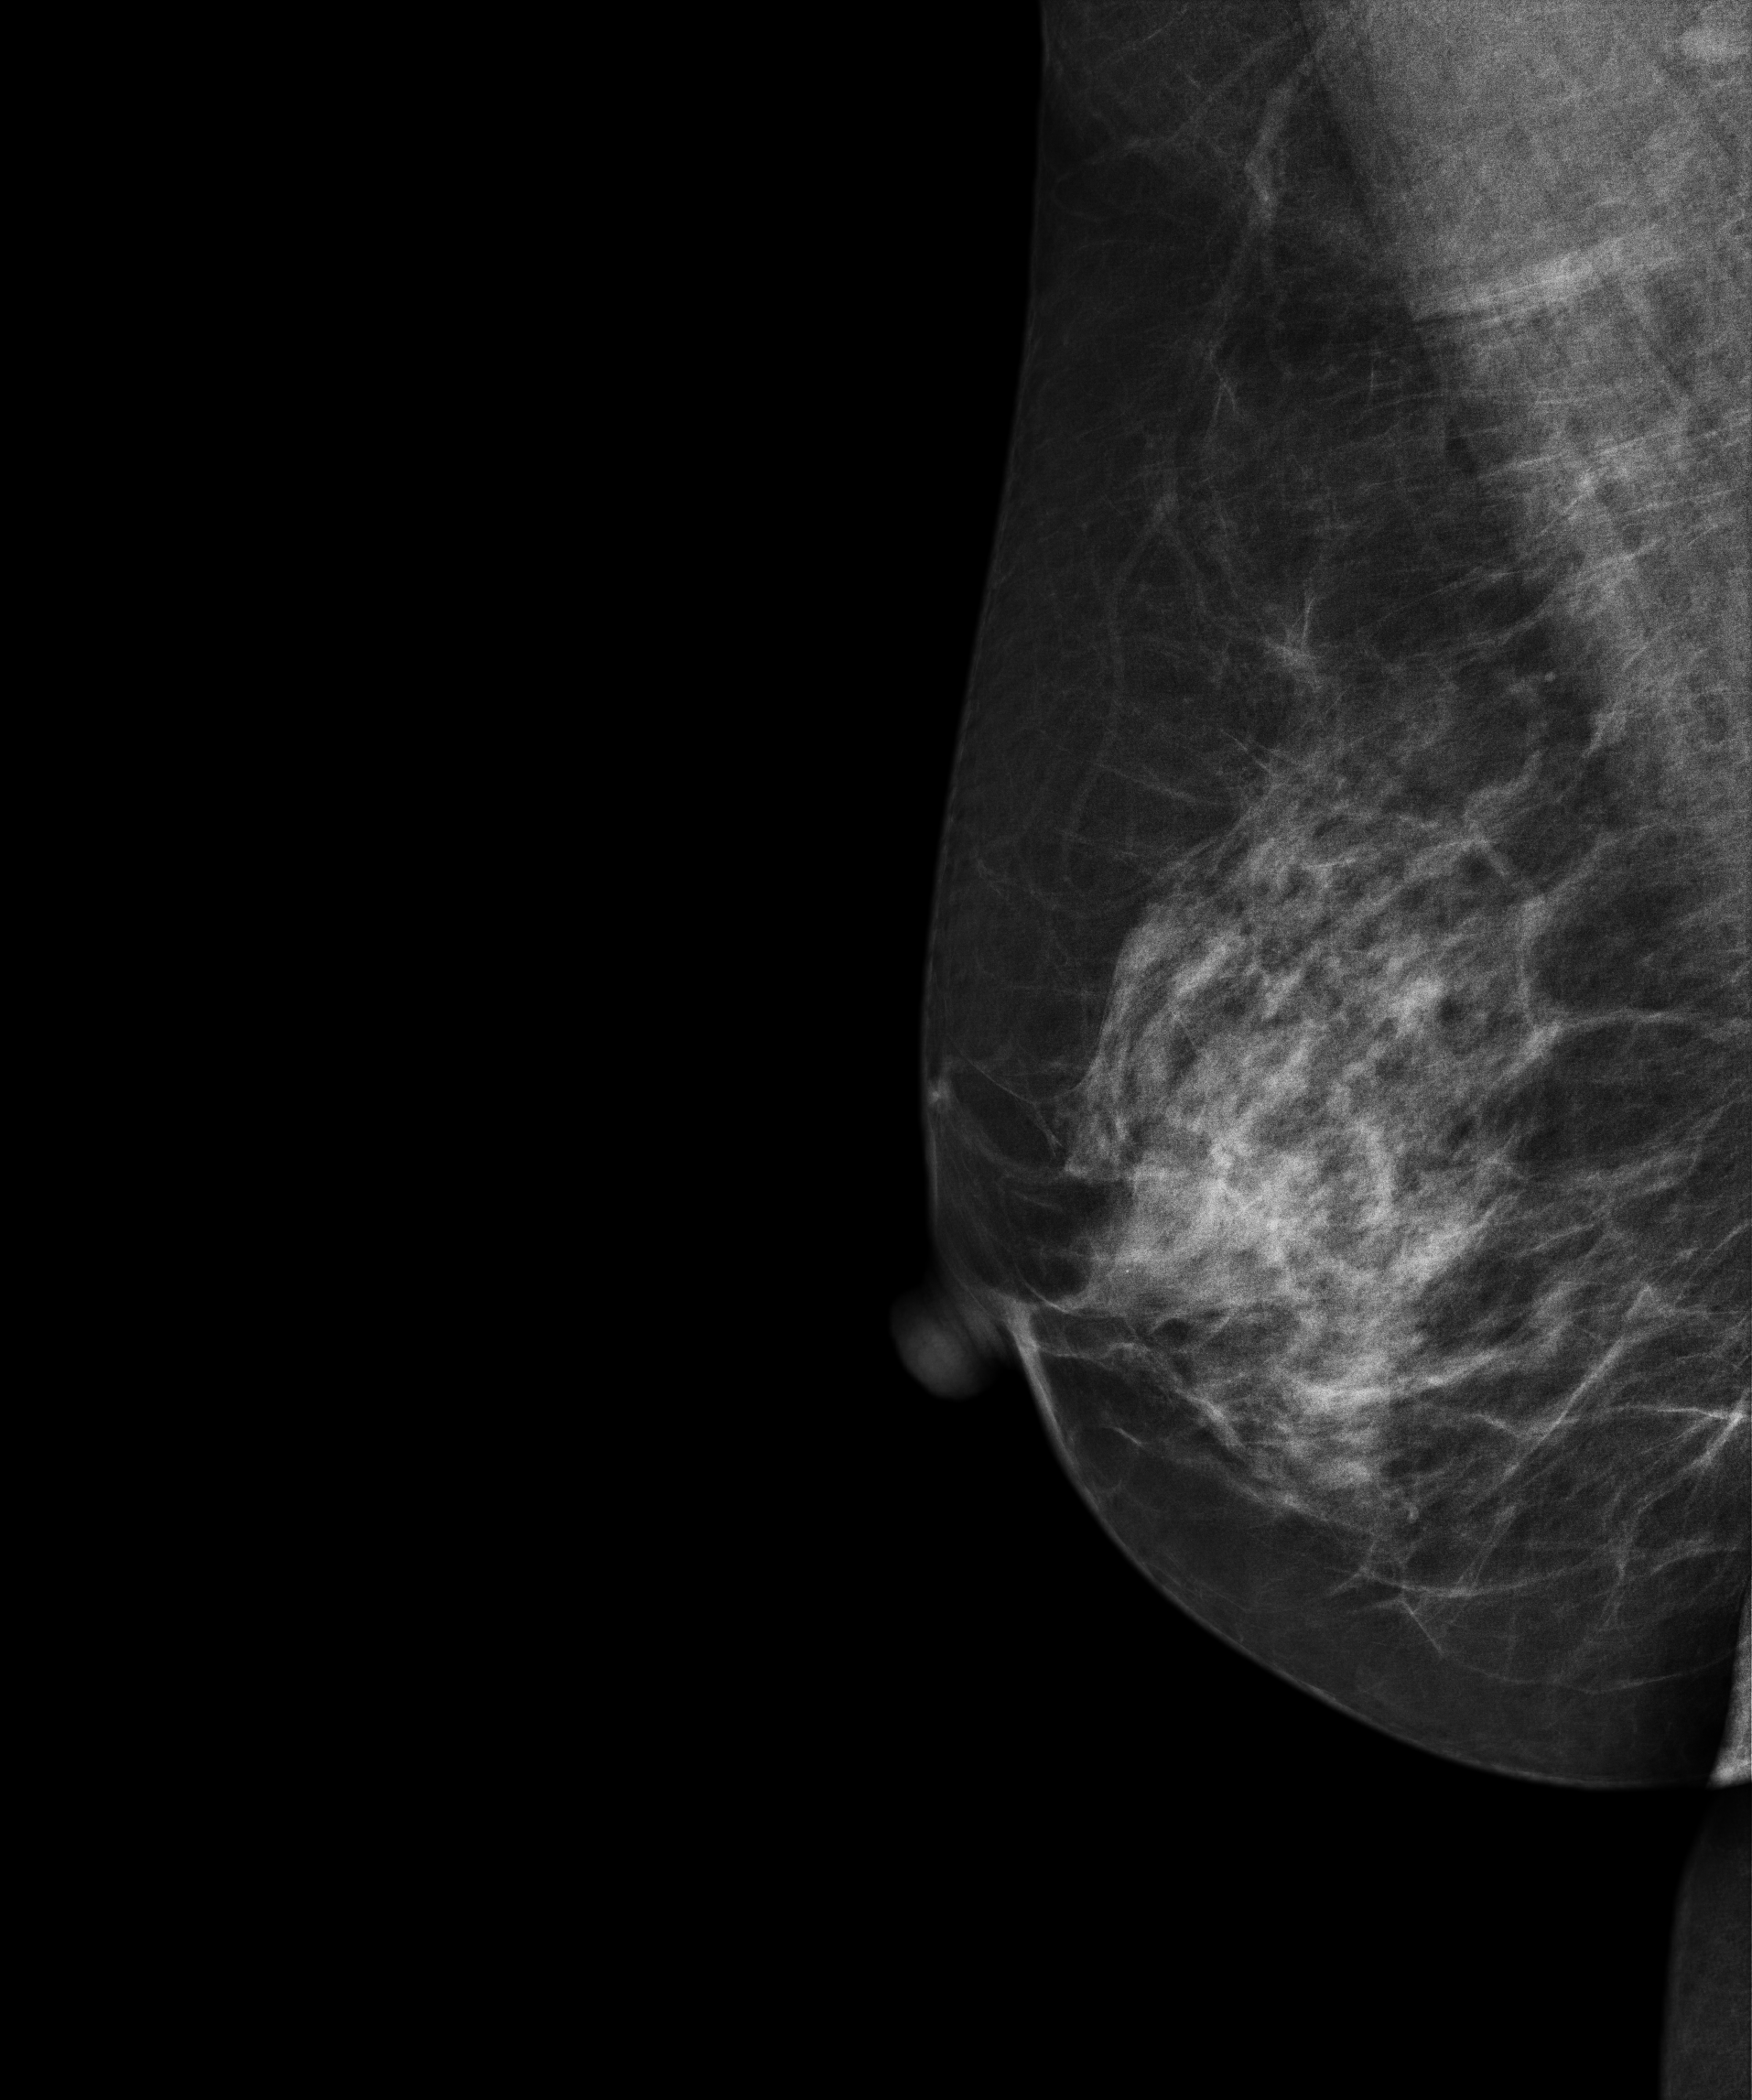
Mammogram, right breast, MLO view. Patient age 57.
Contralateral breast — no documented abnormality on this side.